Mammogram — right MLO. 69 y/o patient.
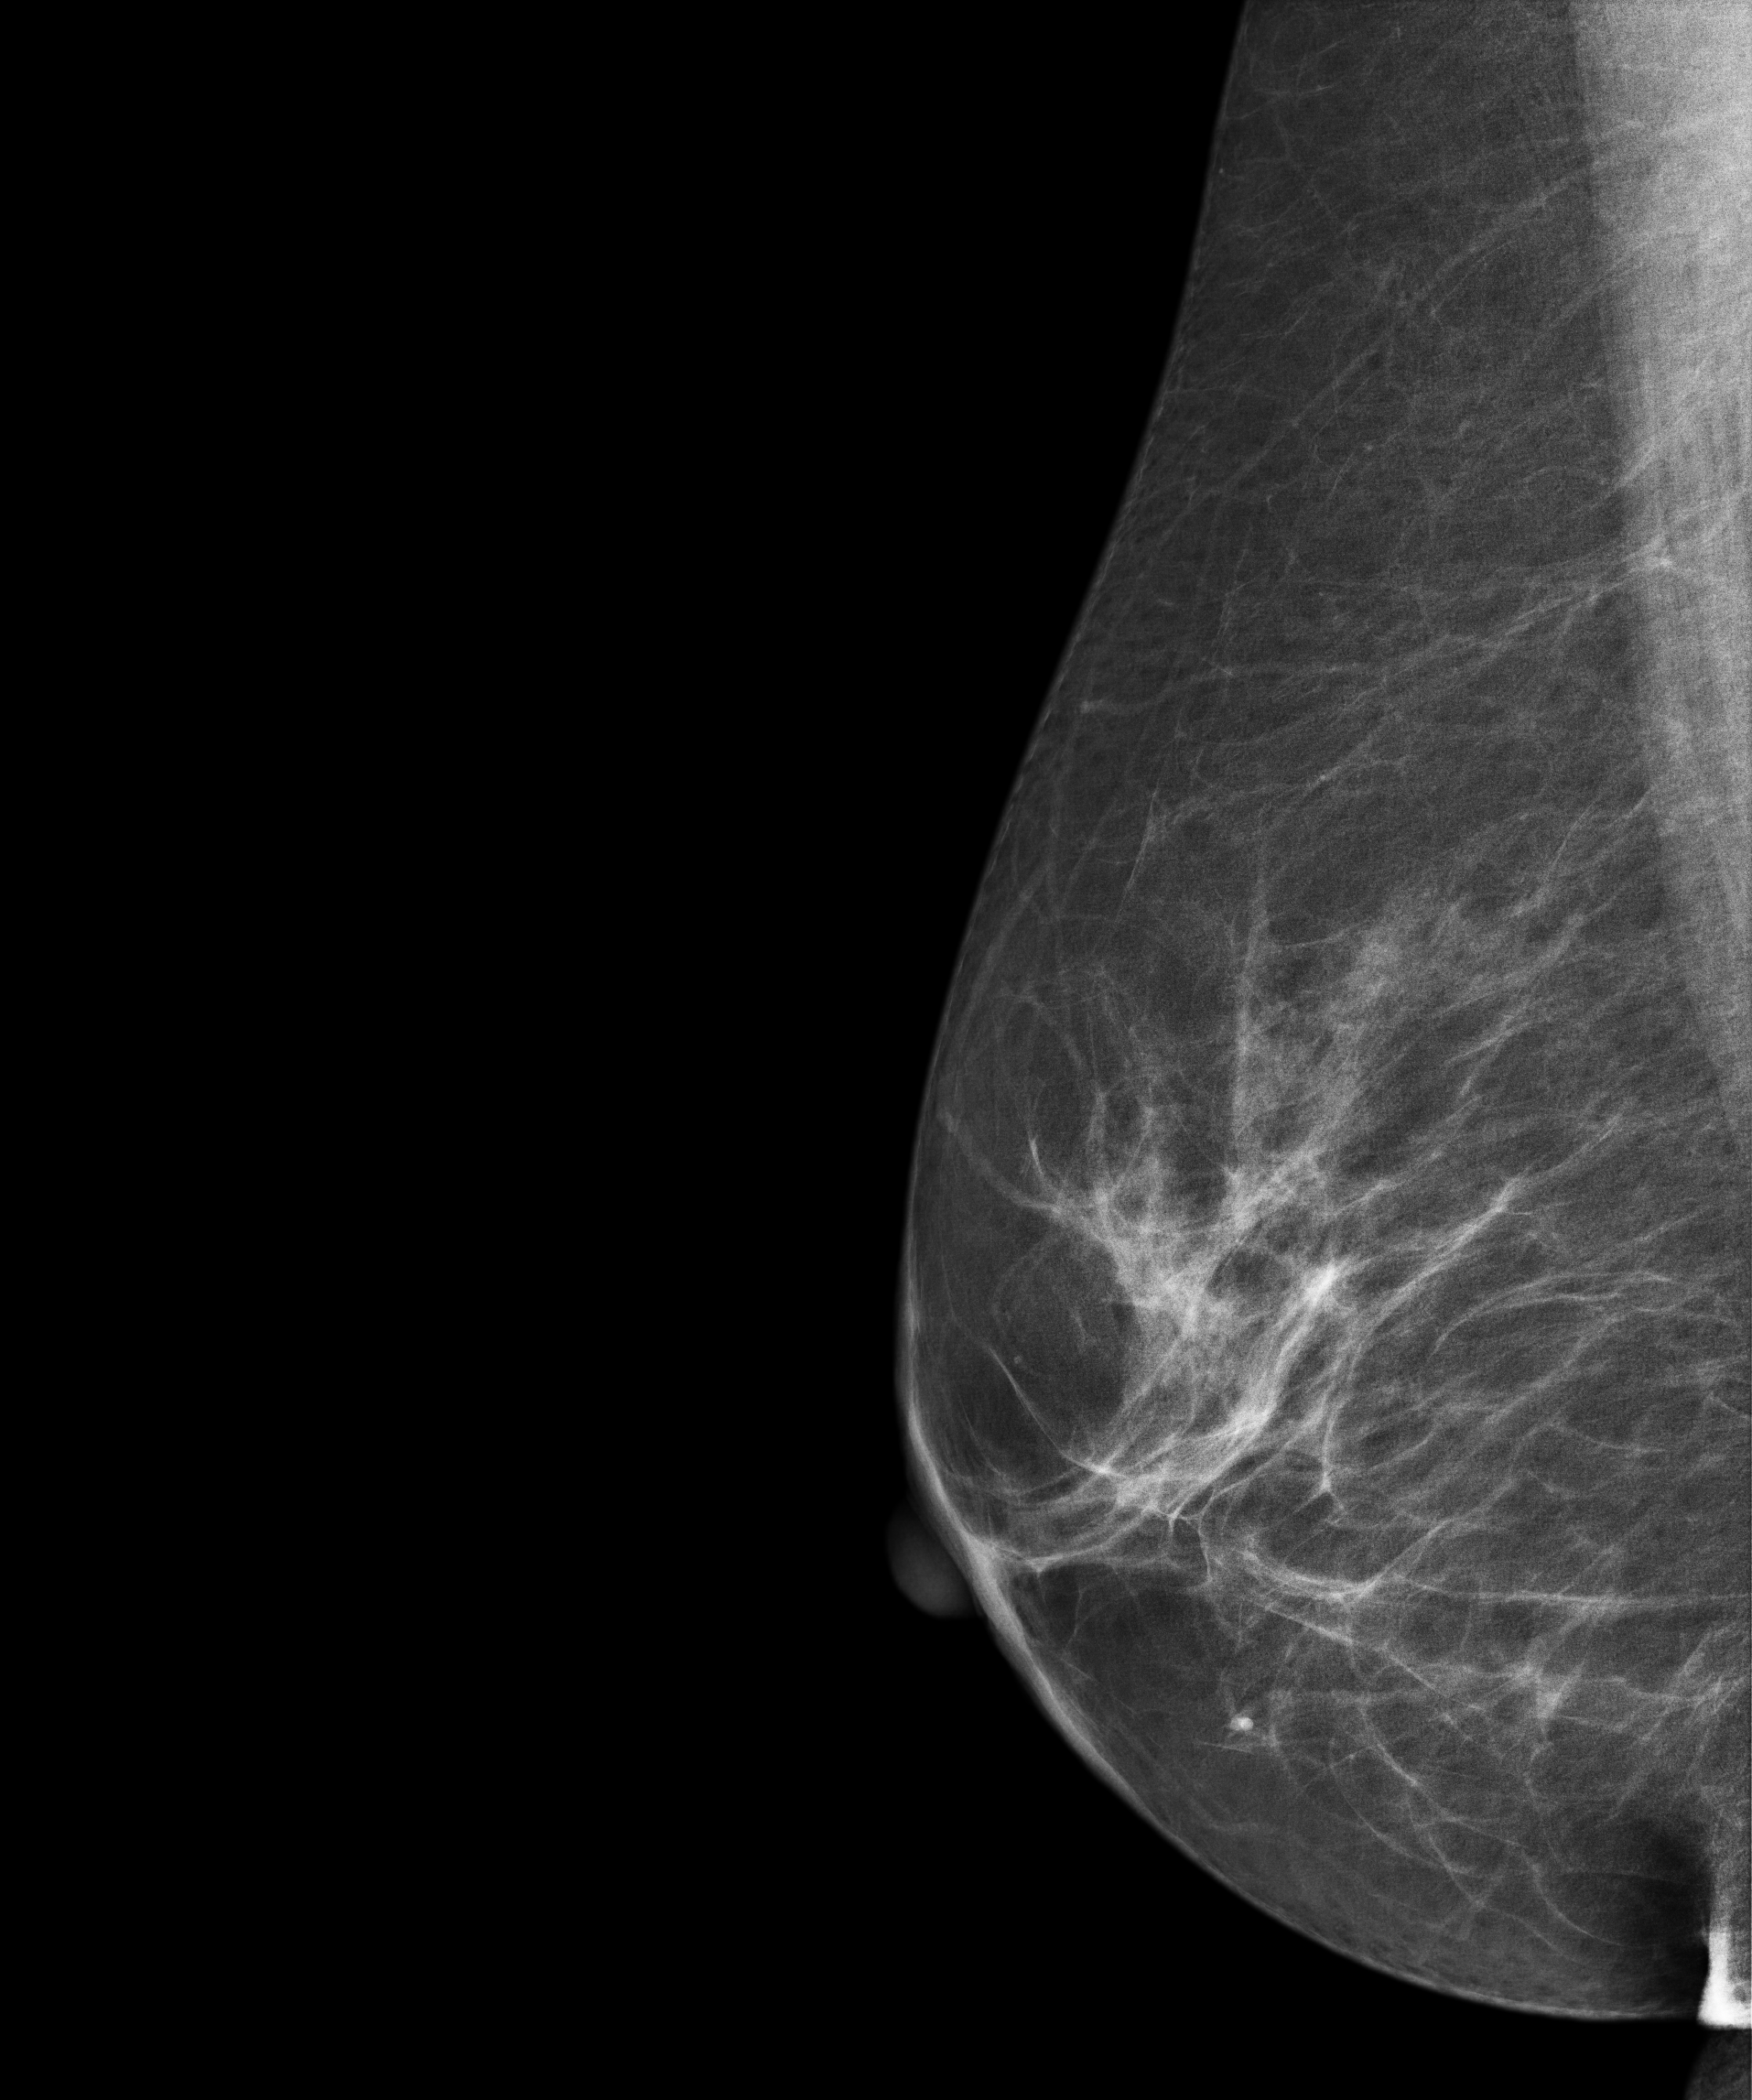
Contralateral breast — no documented abnormality on this side.